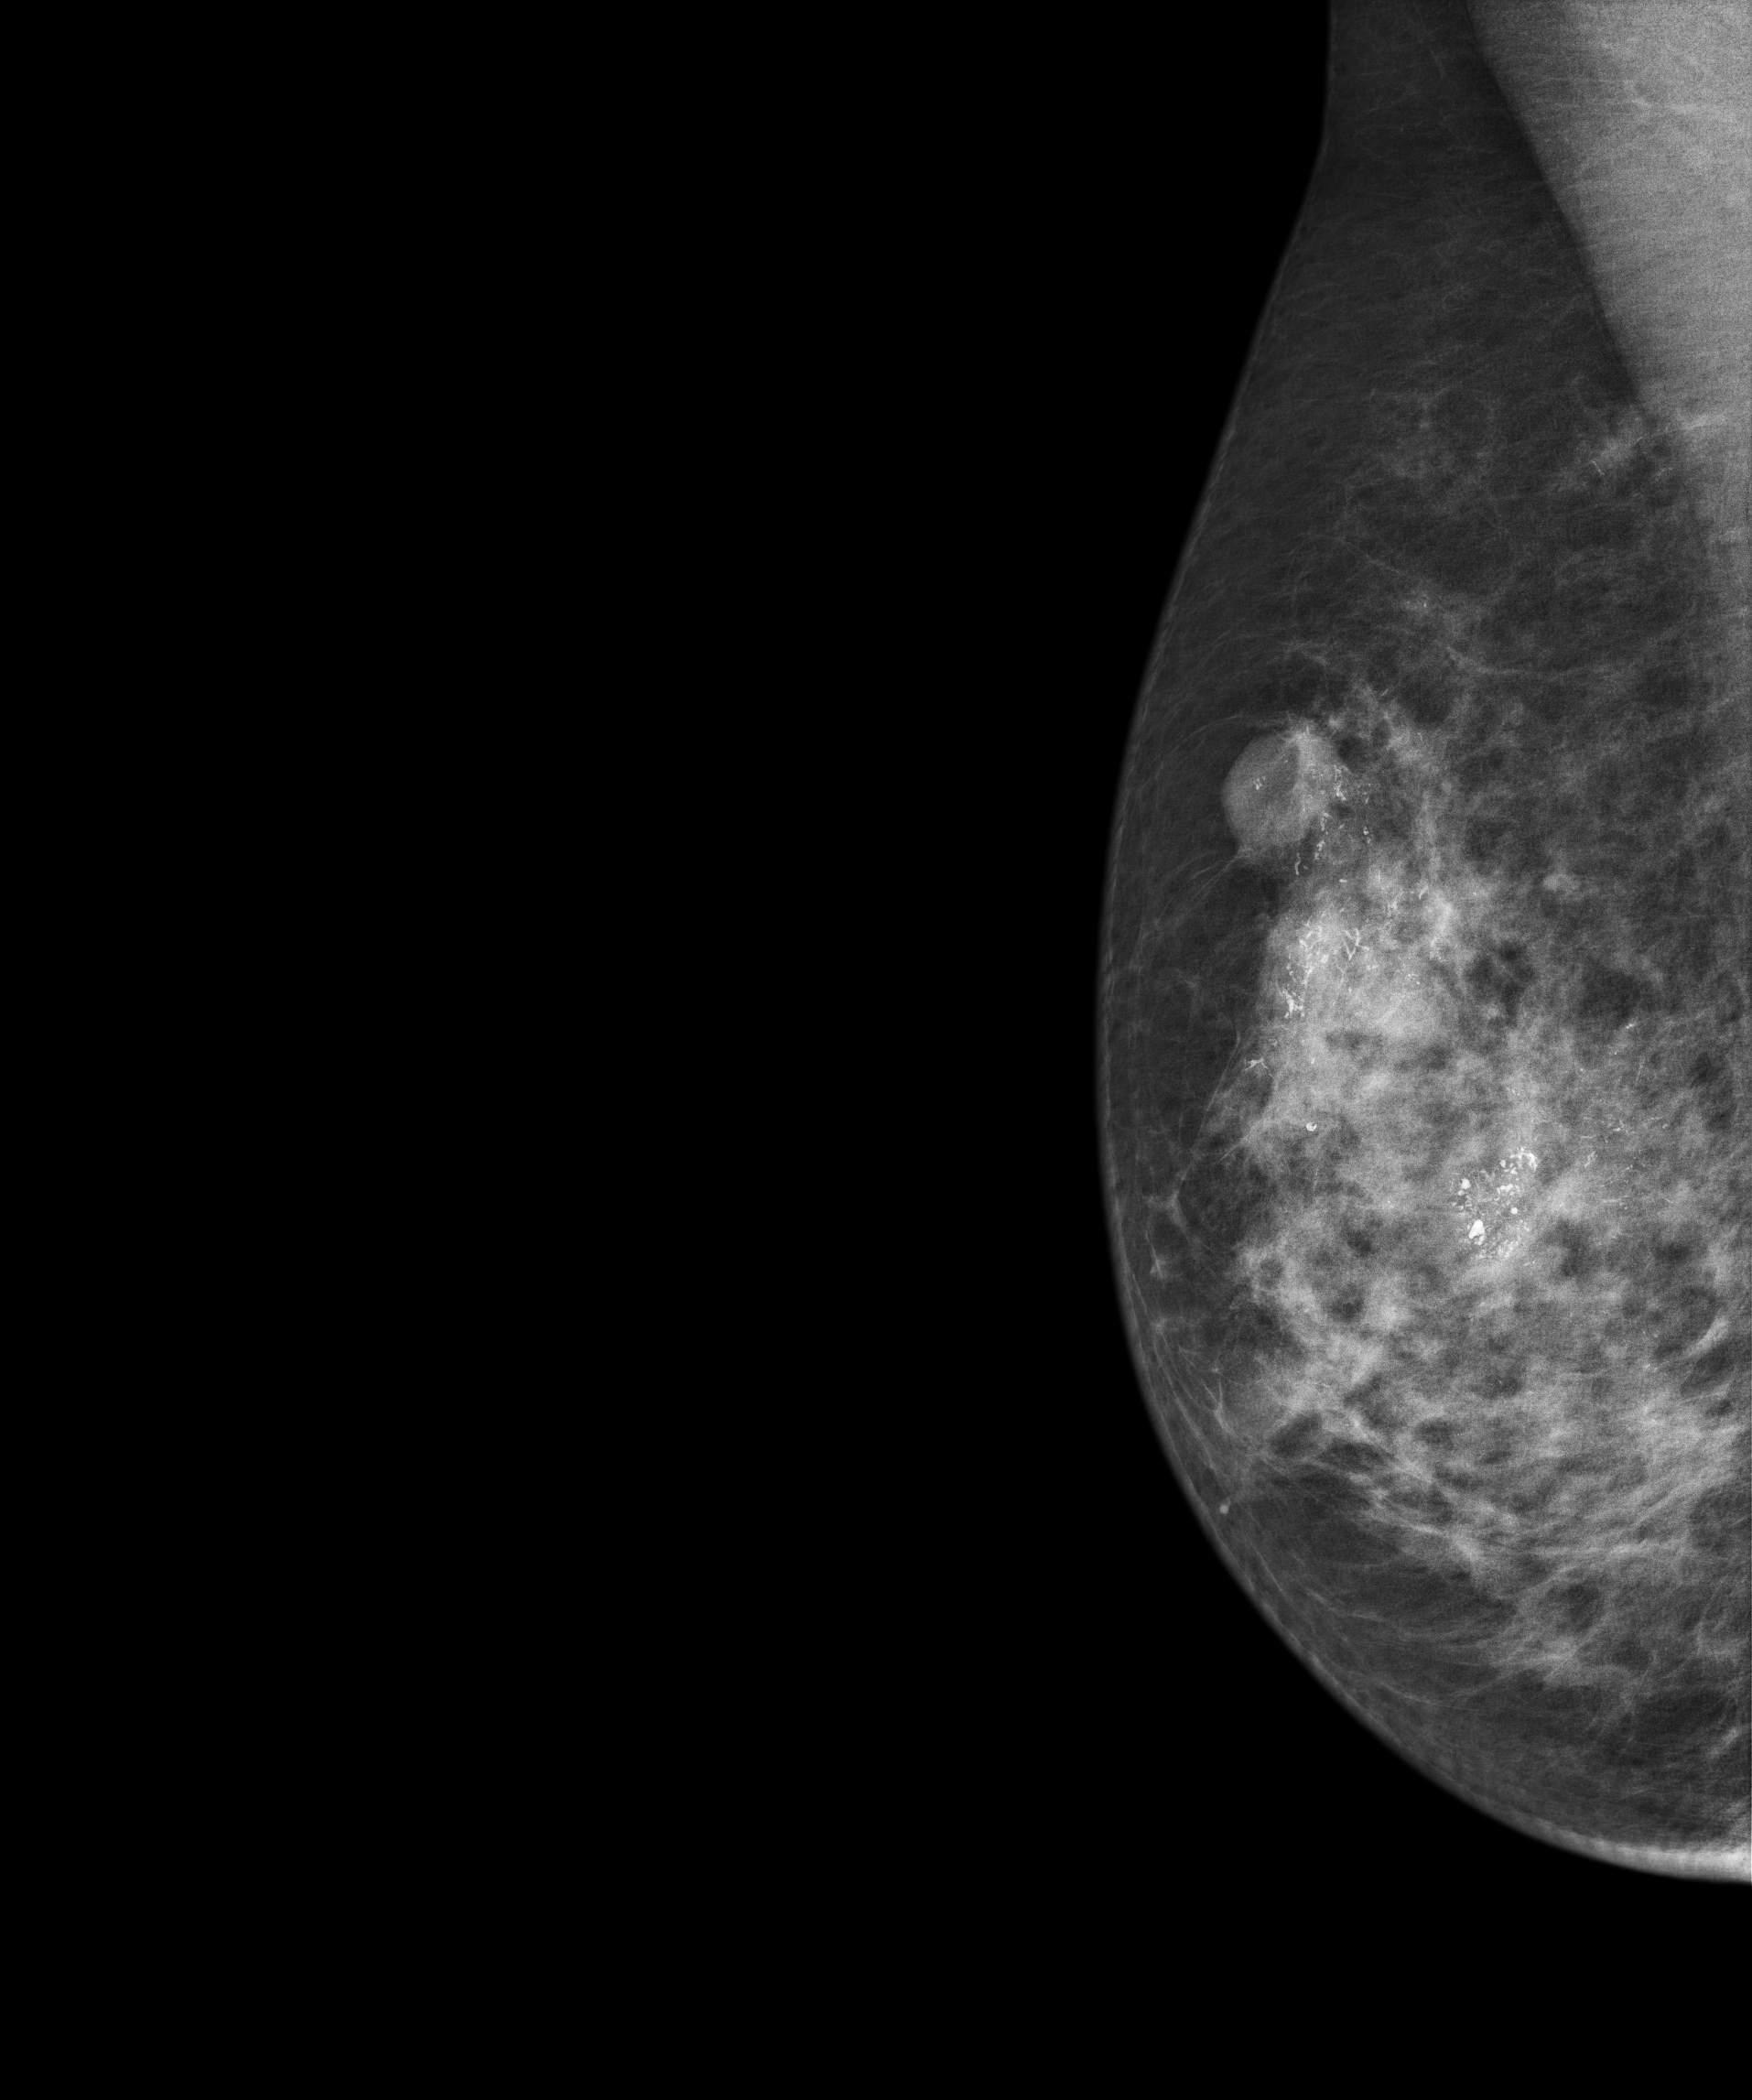
Mammogram — right medio-lateral oblique. 62-year-old patient.
This breast has a mass and calcifications, biopsy-confirmed malignant. Molecular subtype: HER2-enriched.